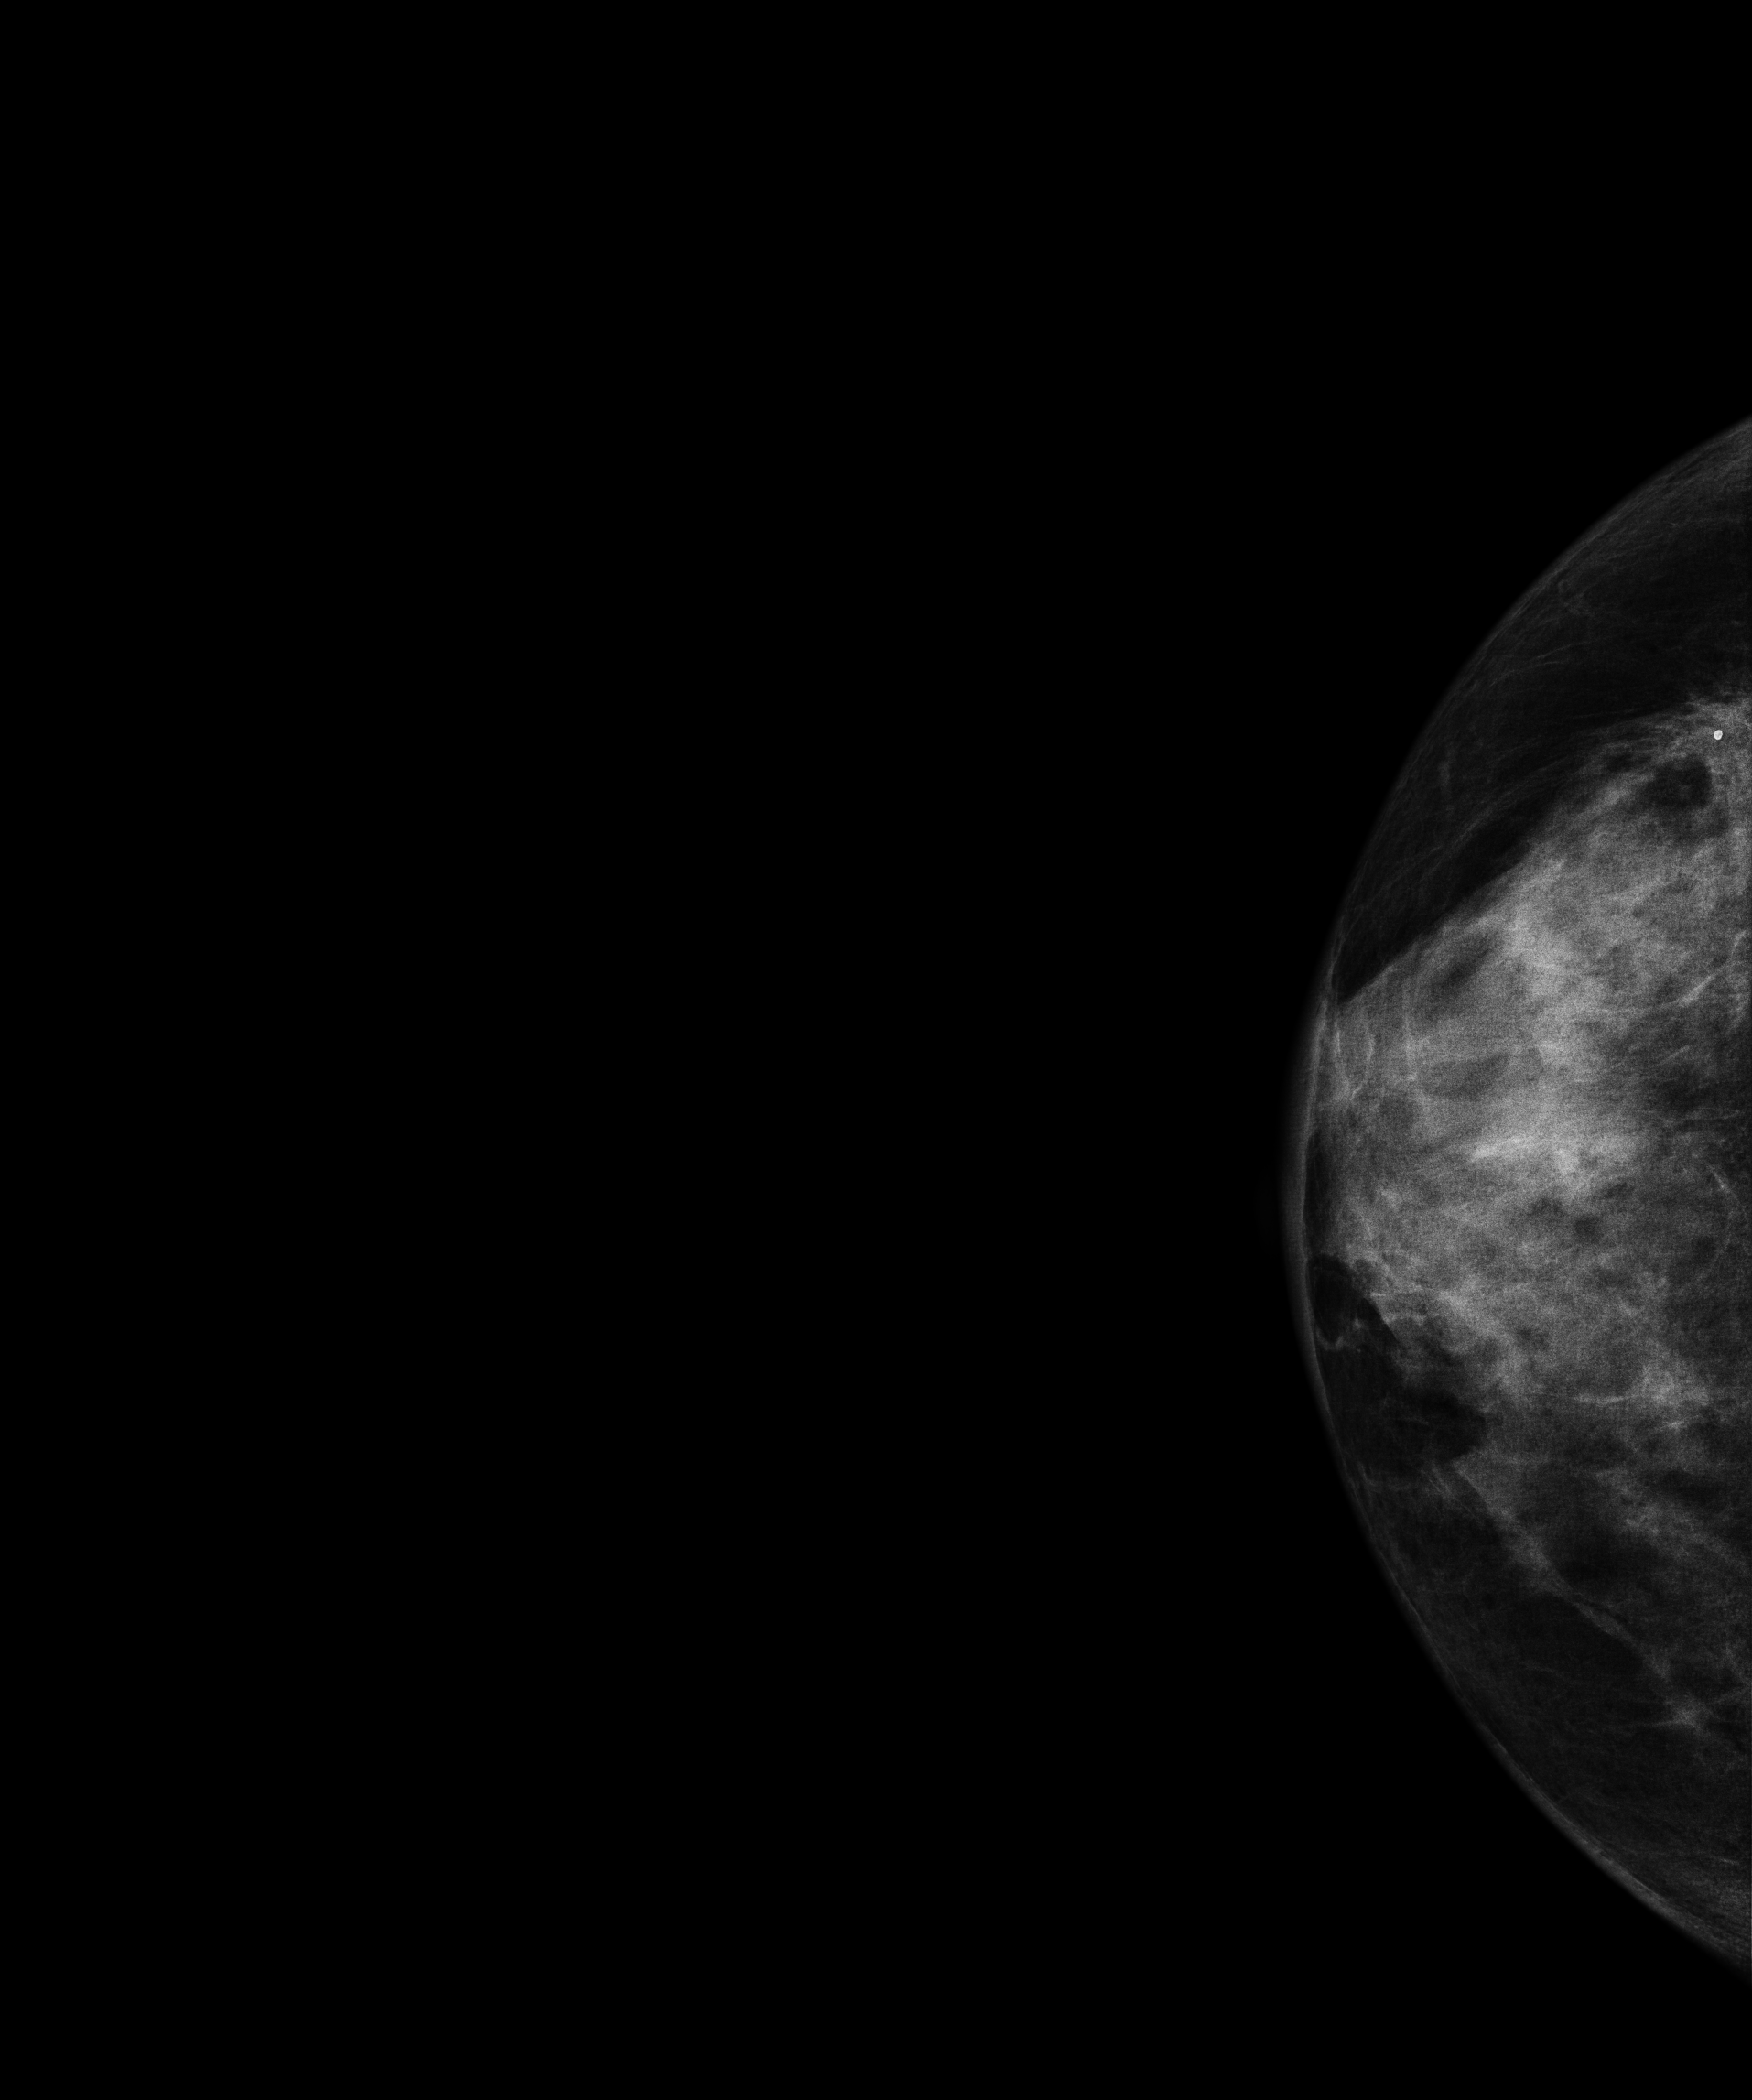
Digital mammography. Right breast, CC projection. Patient age 57.
Contralateral breast — no documented abnormality on this side.